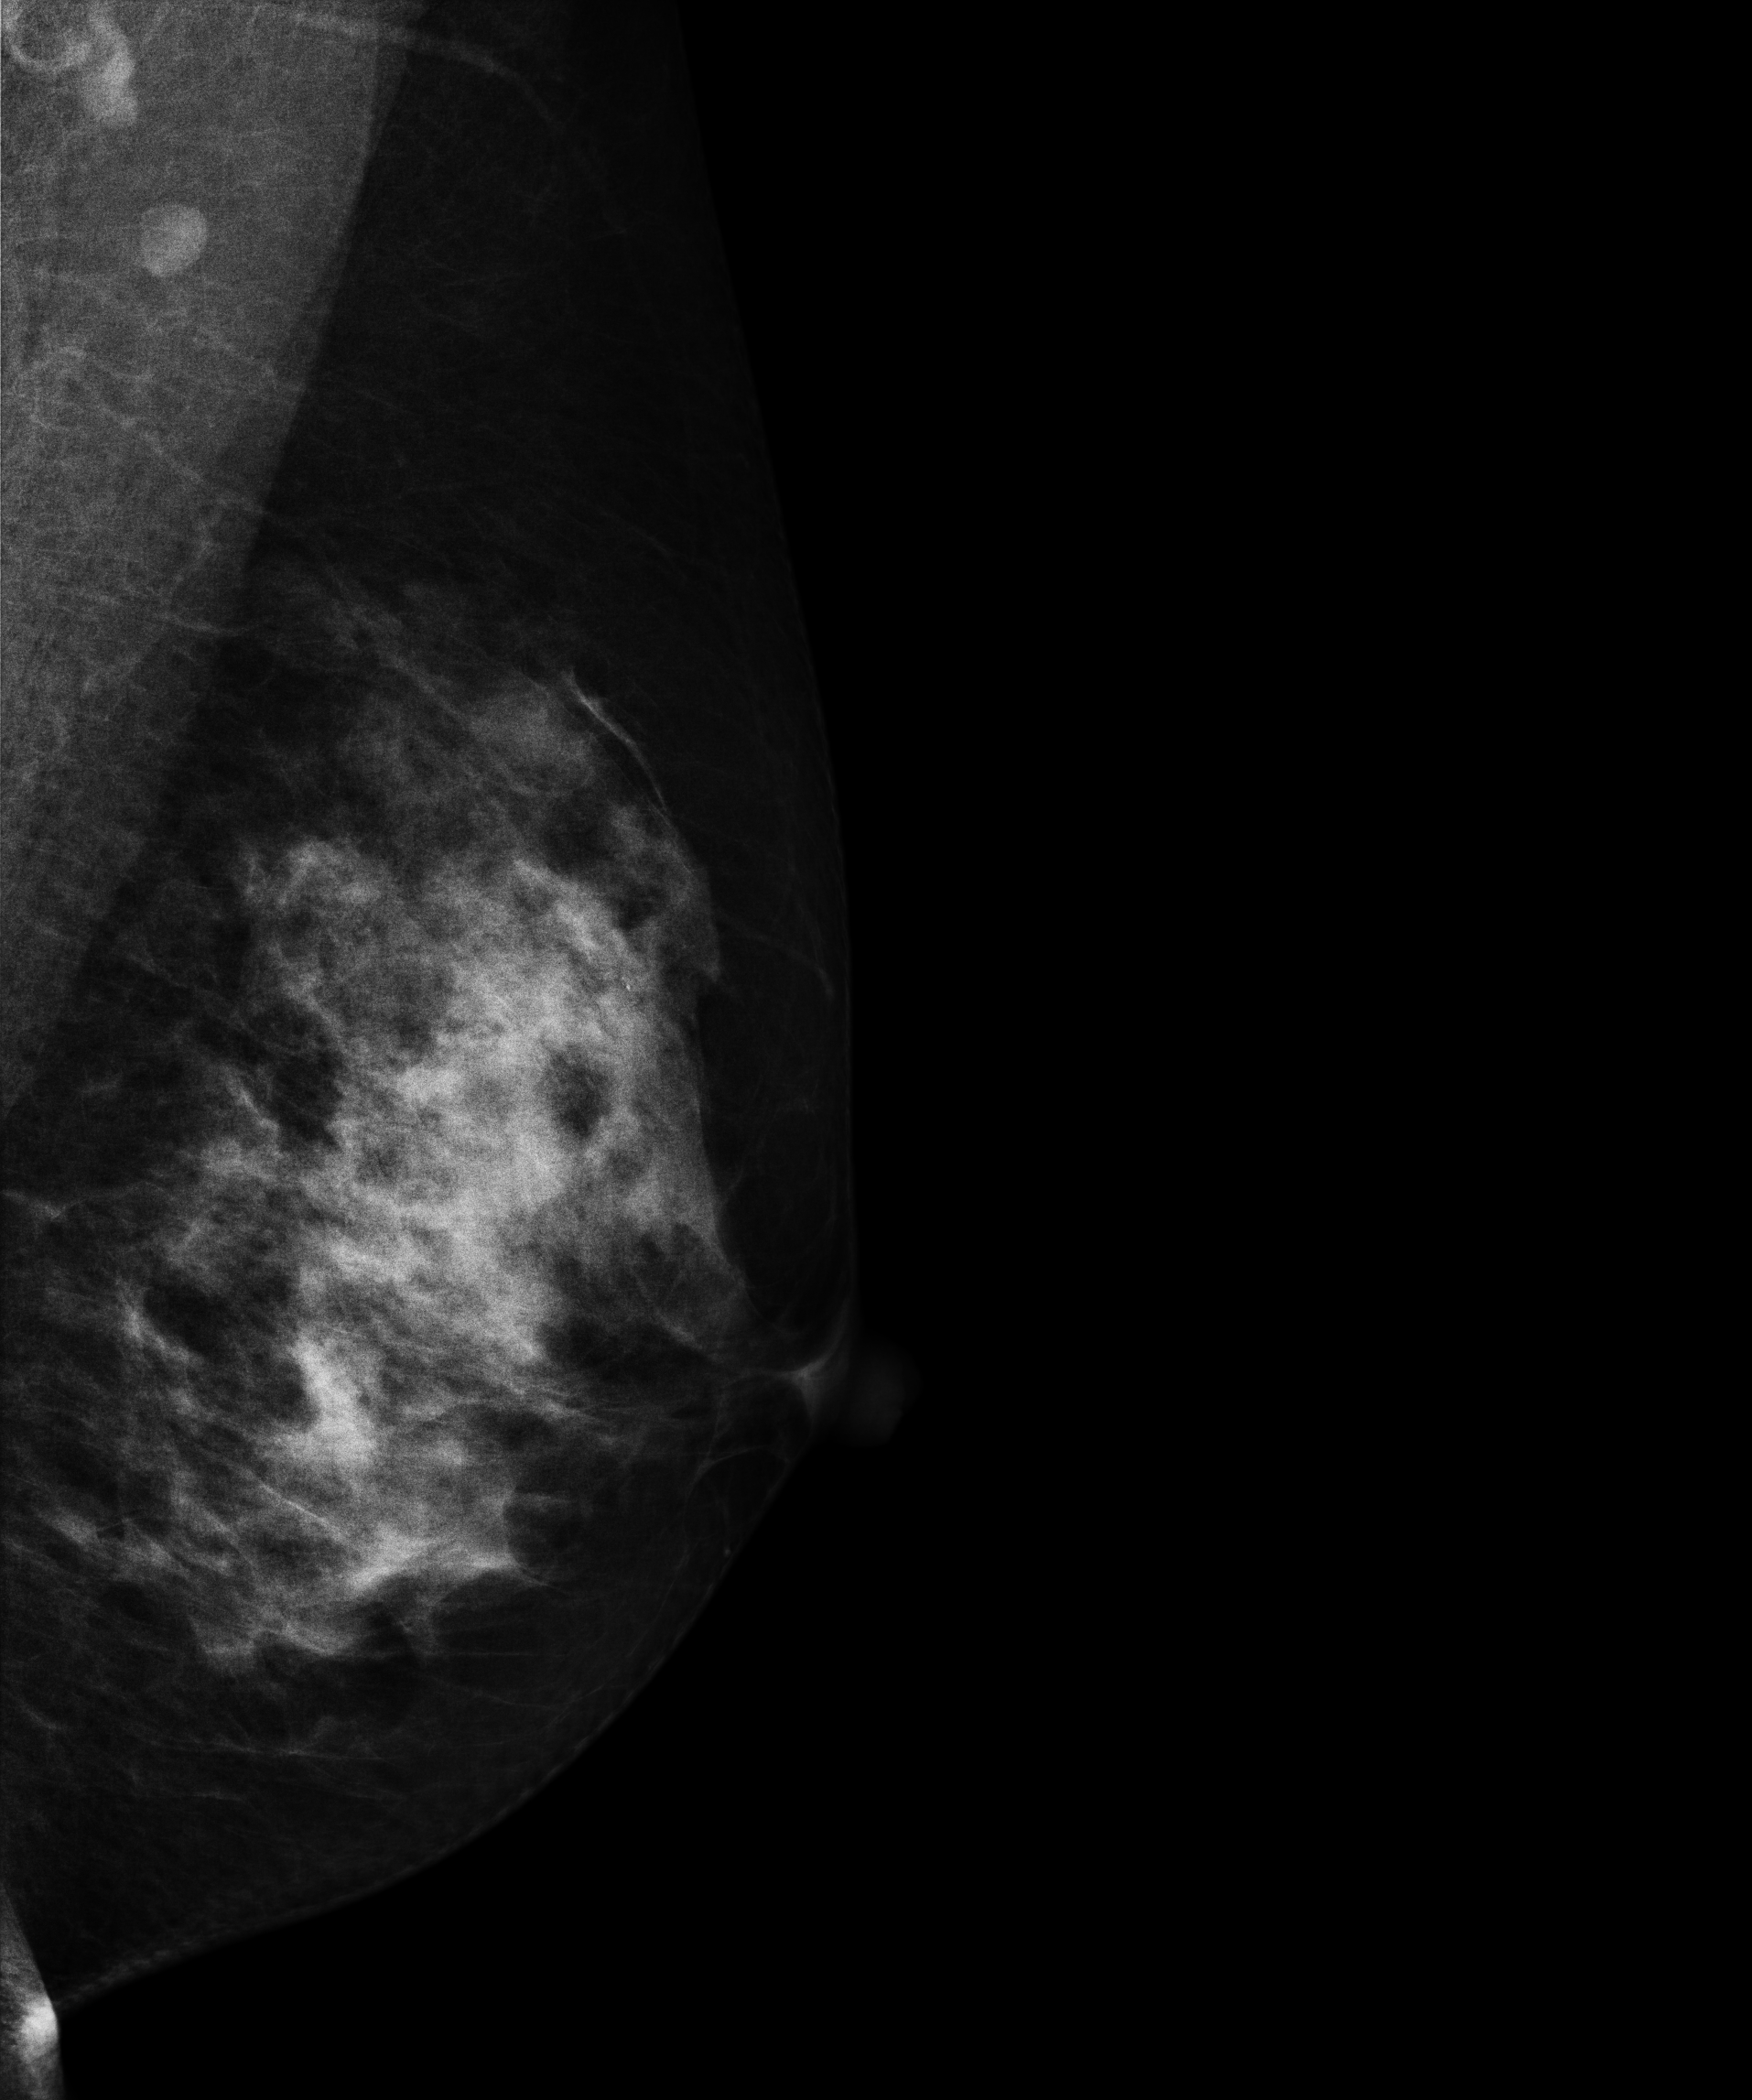
Mammogram — left MLO. 42 y/o patient.
Contralateral breast — no documented abnormality on this side.